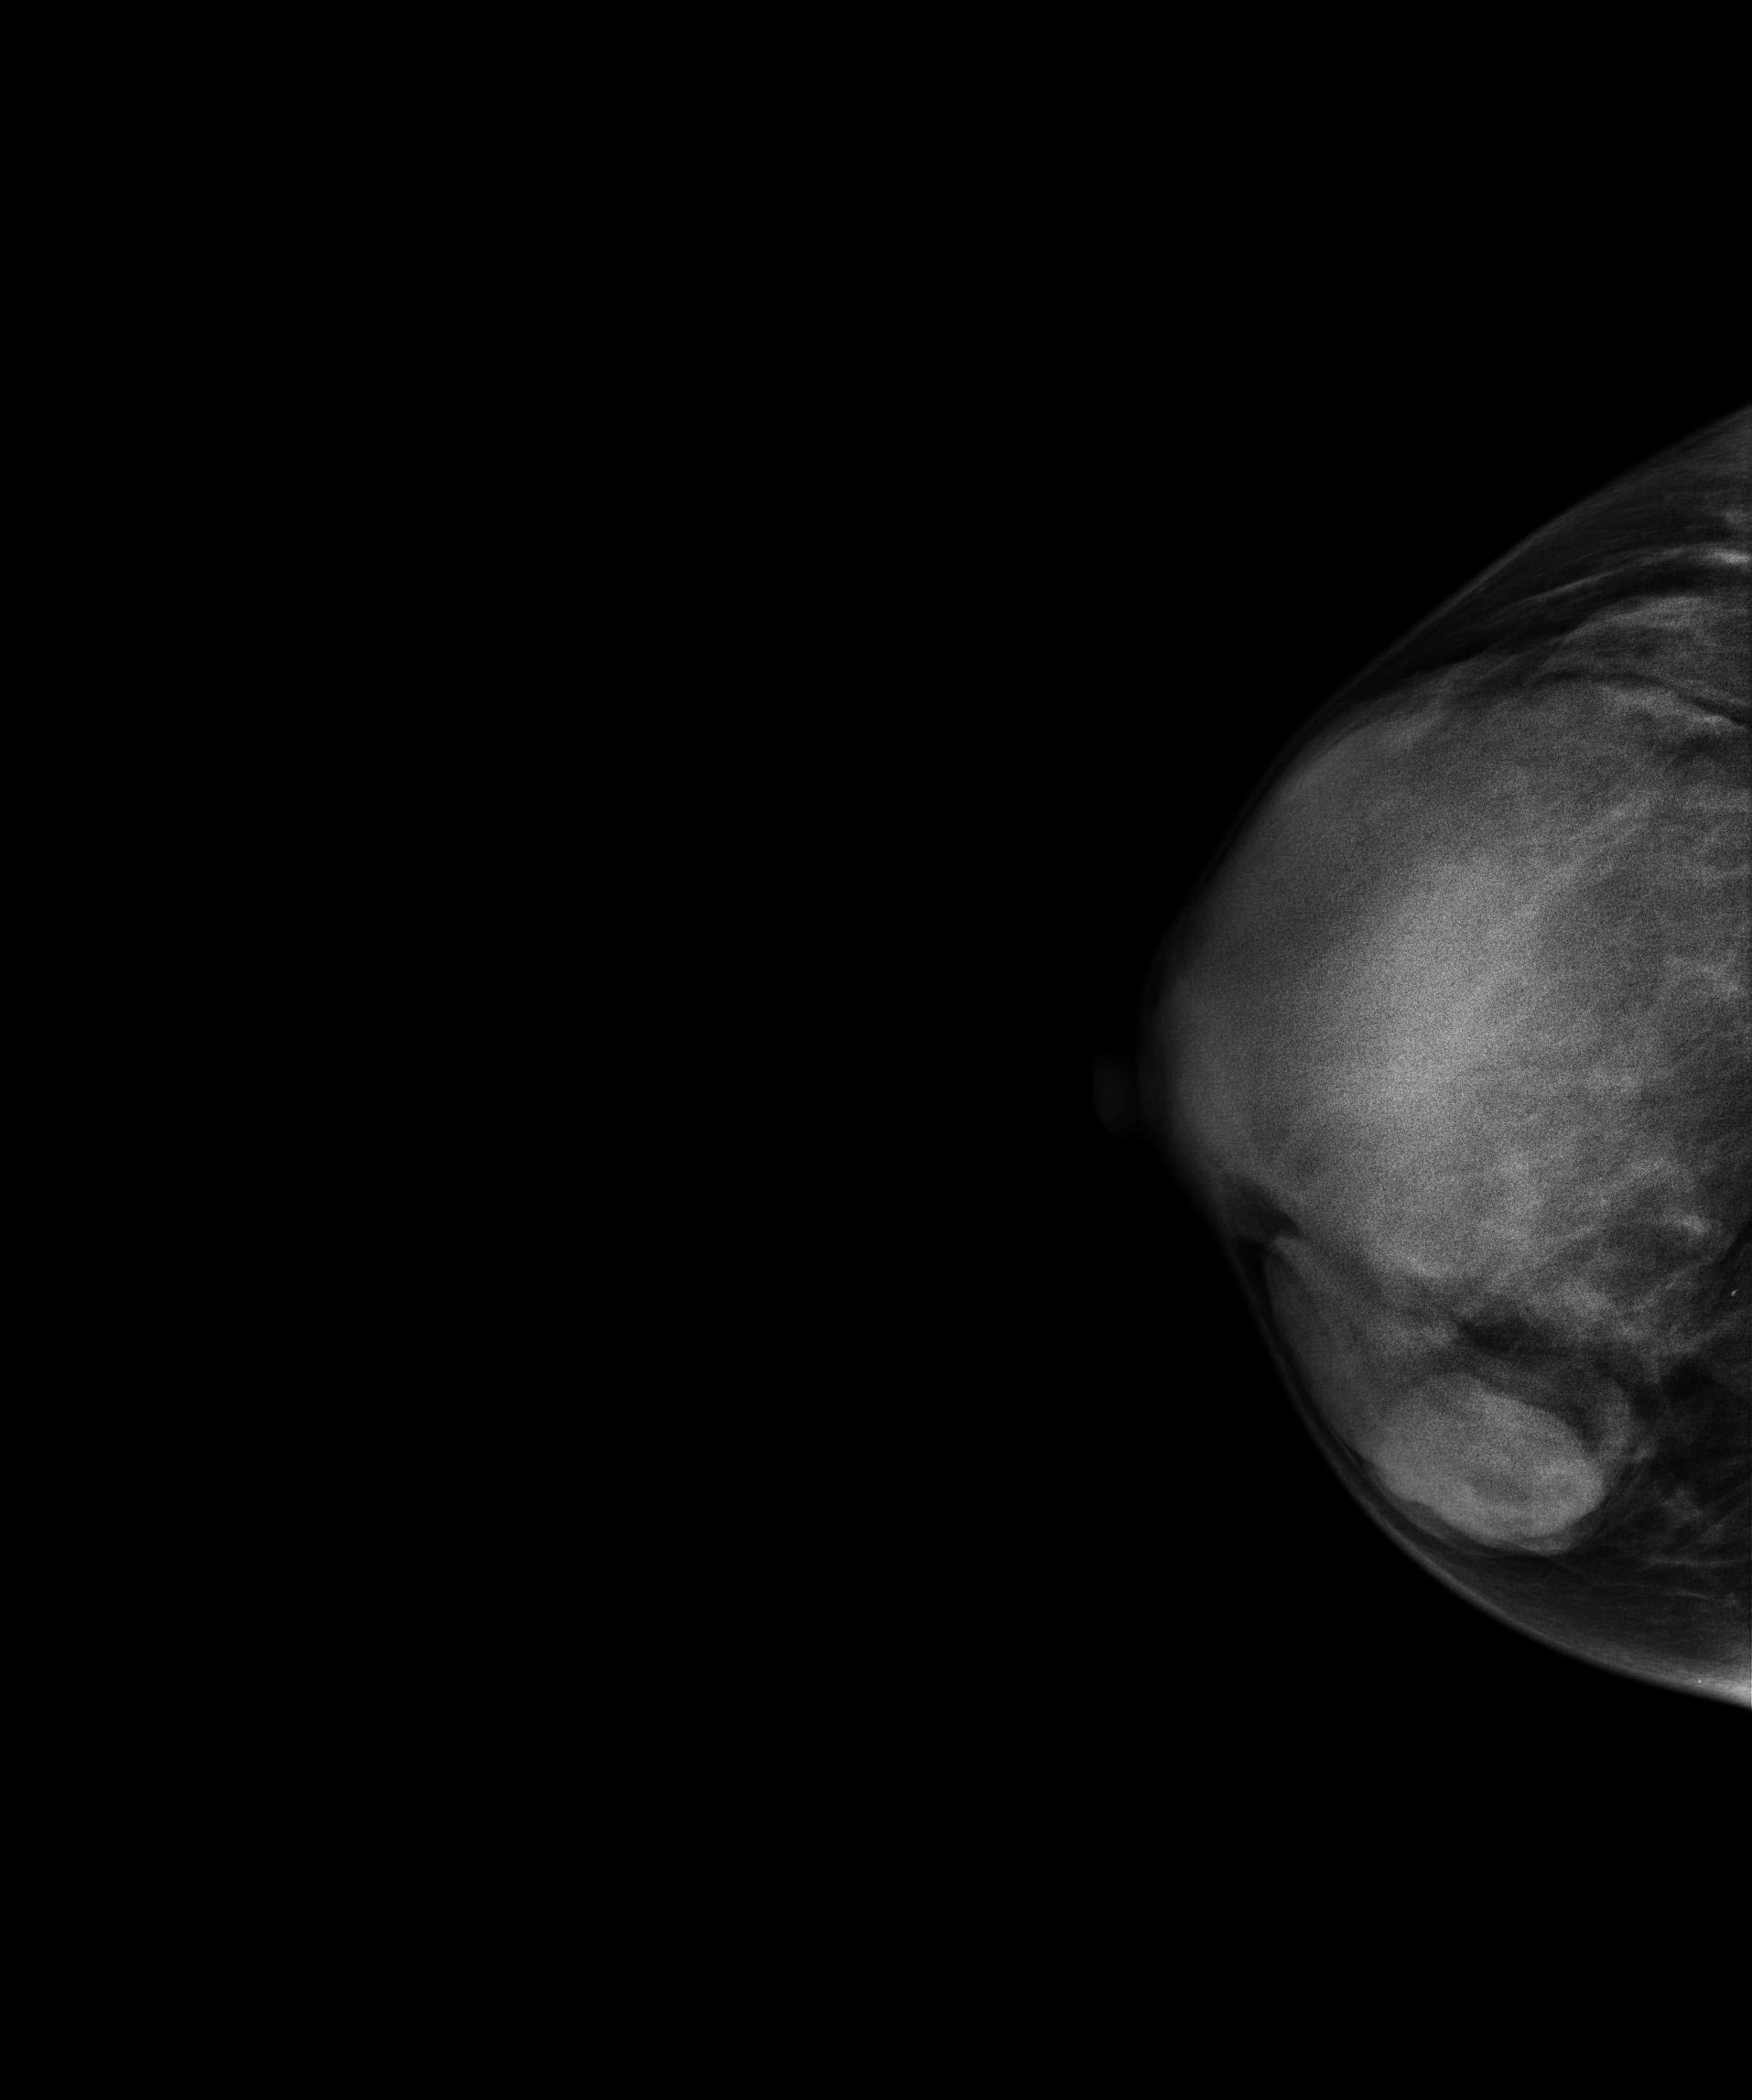
Cranio-caudal mammogram of the right breast. 23 y/o patient.
This breast has a mass, pathology-confirmed benign.